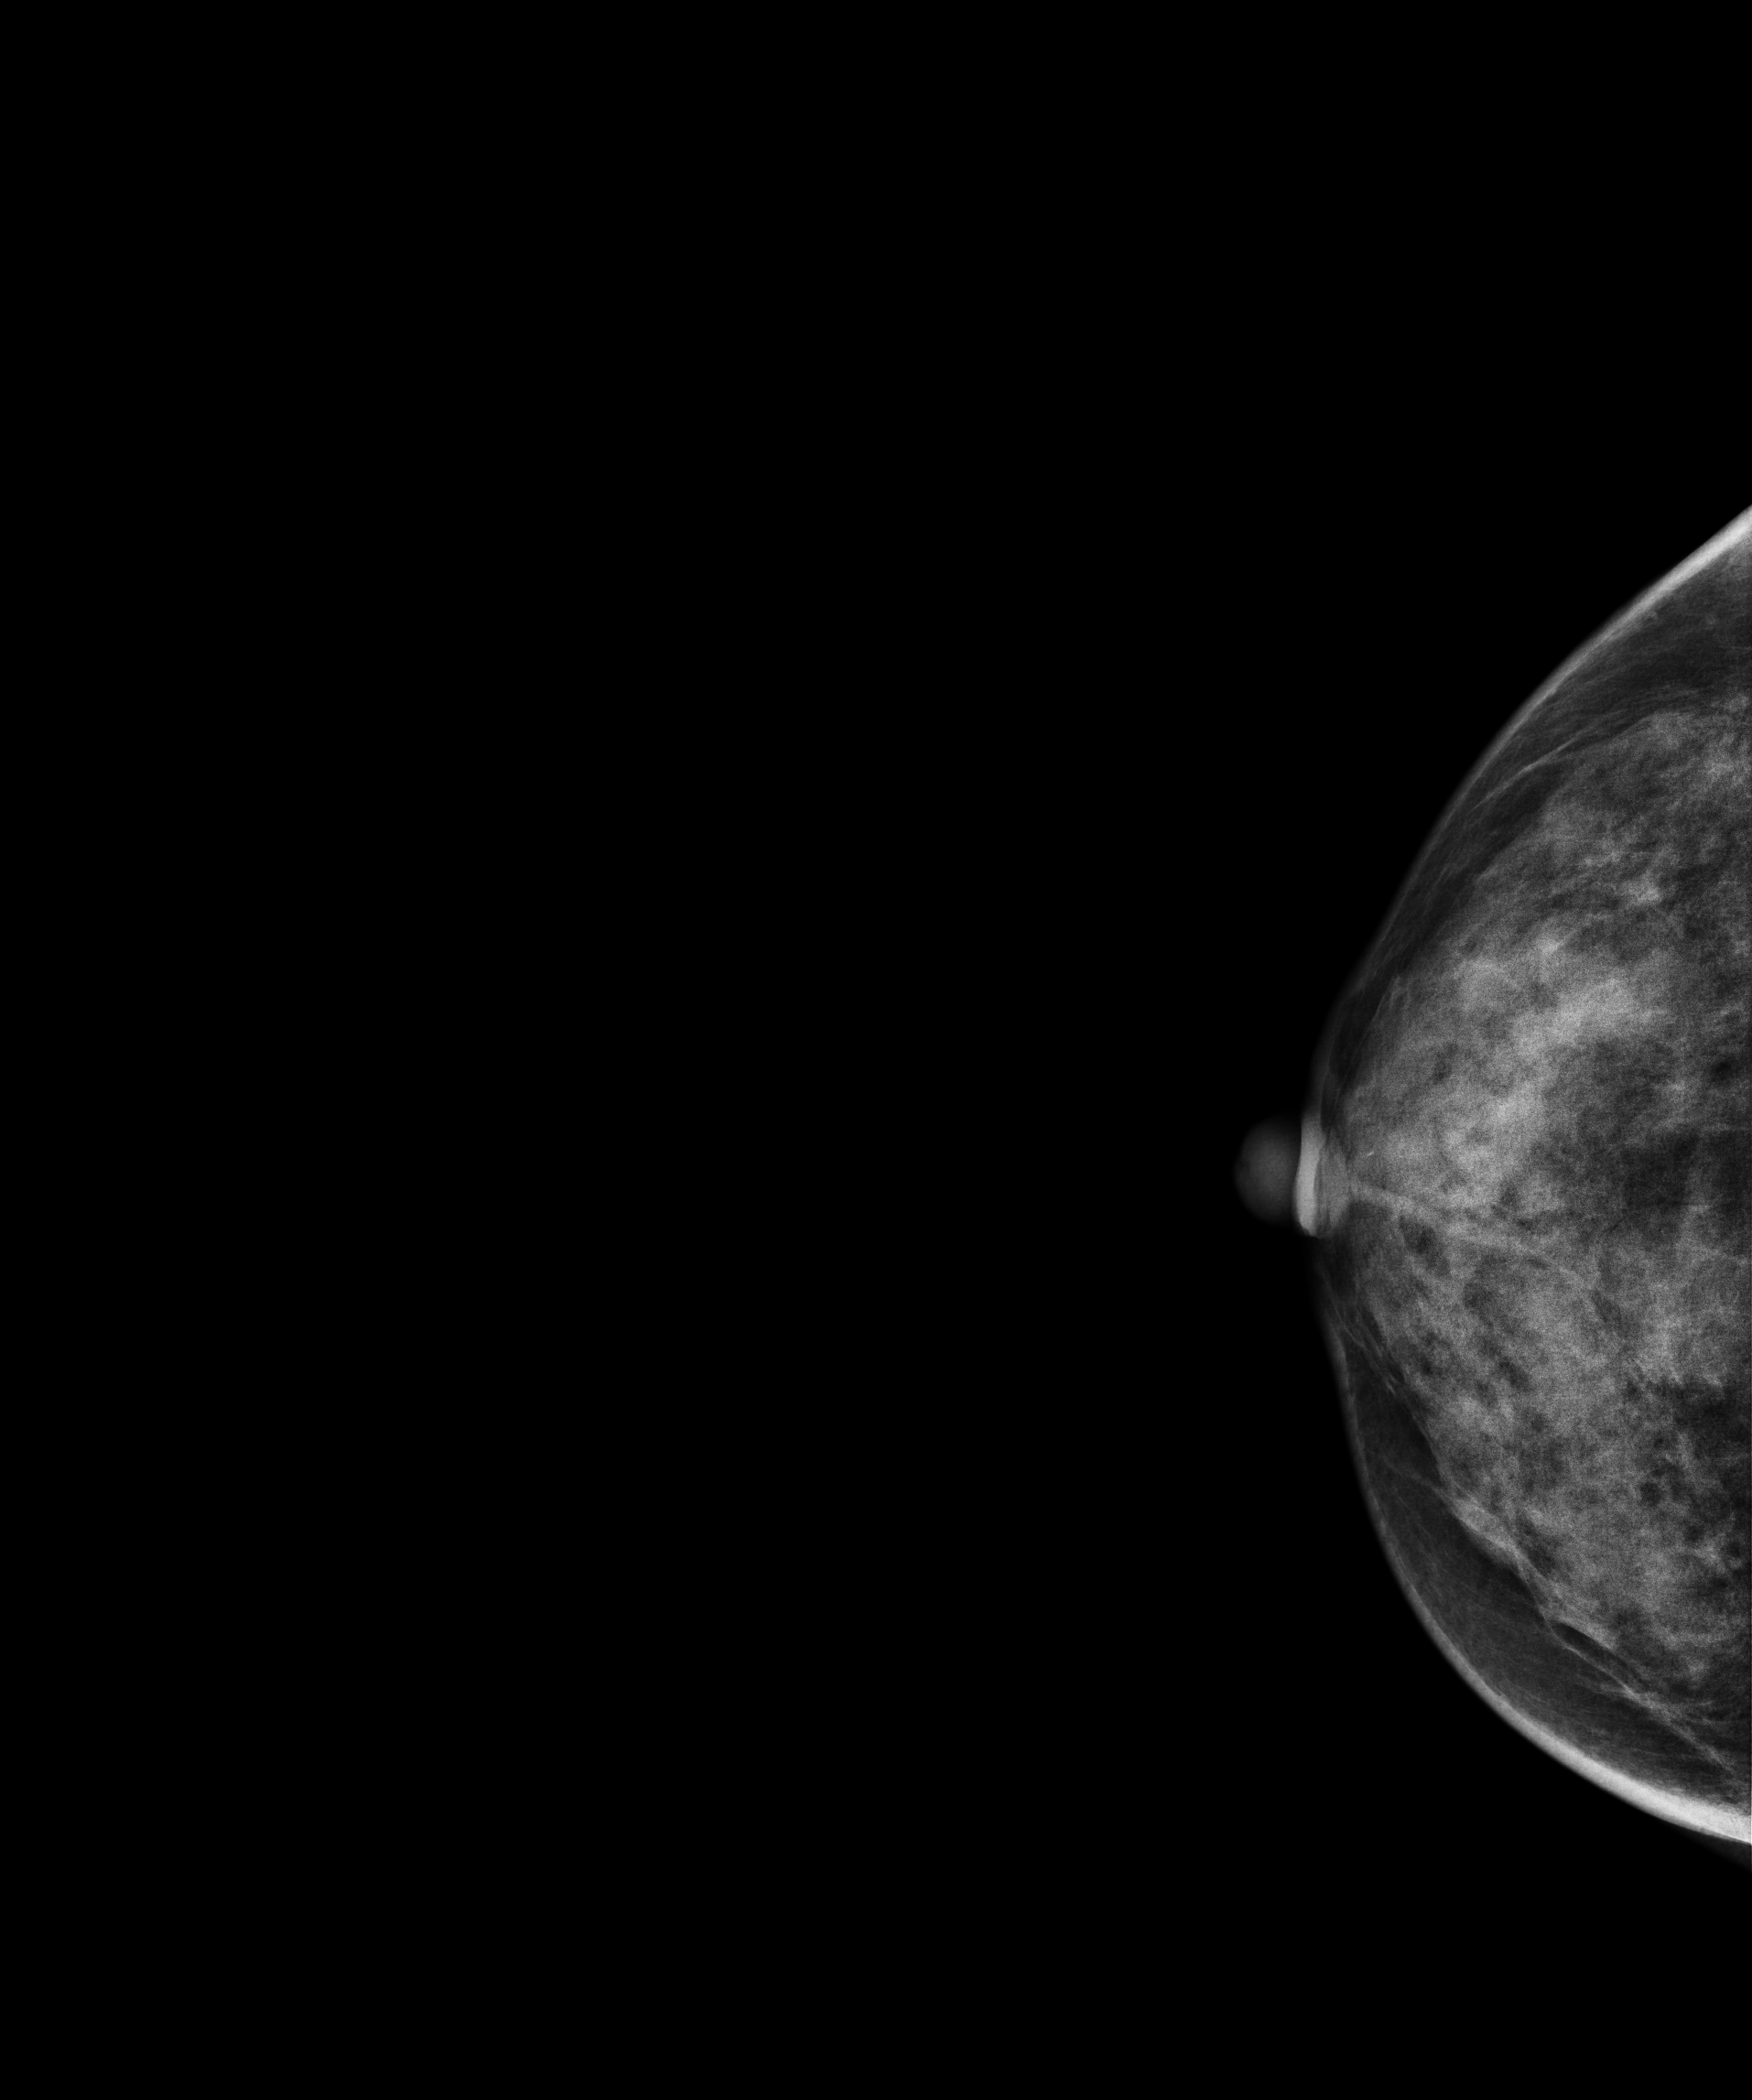
Digital mammography. Right breast, cranio-caudal projection. 49 y/o patient.
Contralateral breast — no documented abnormality on this side.